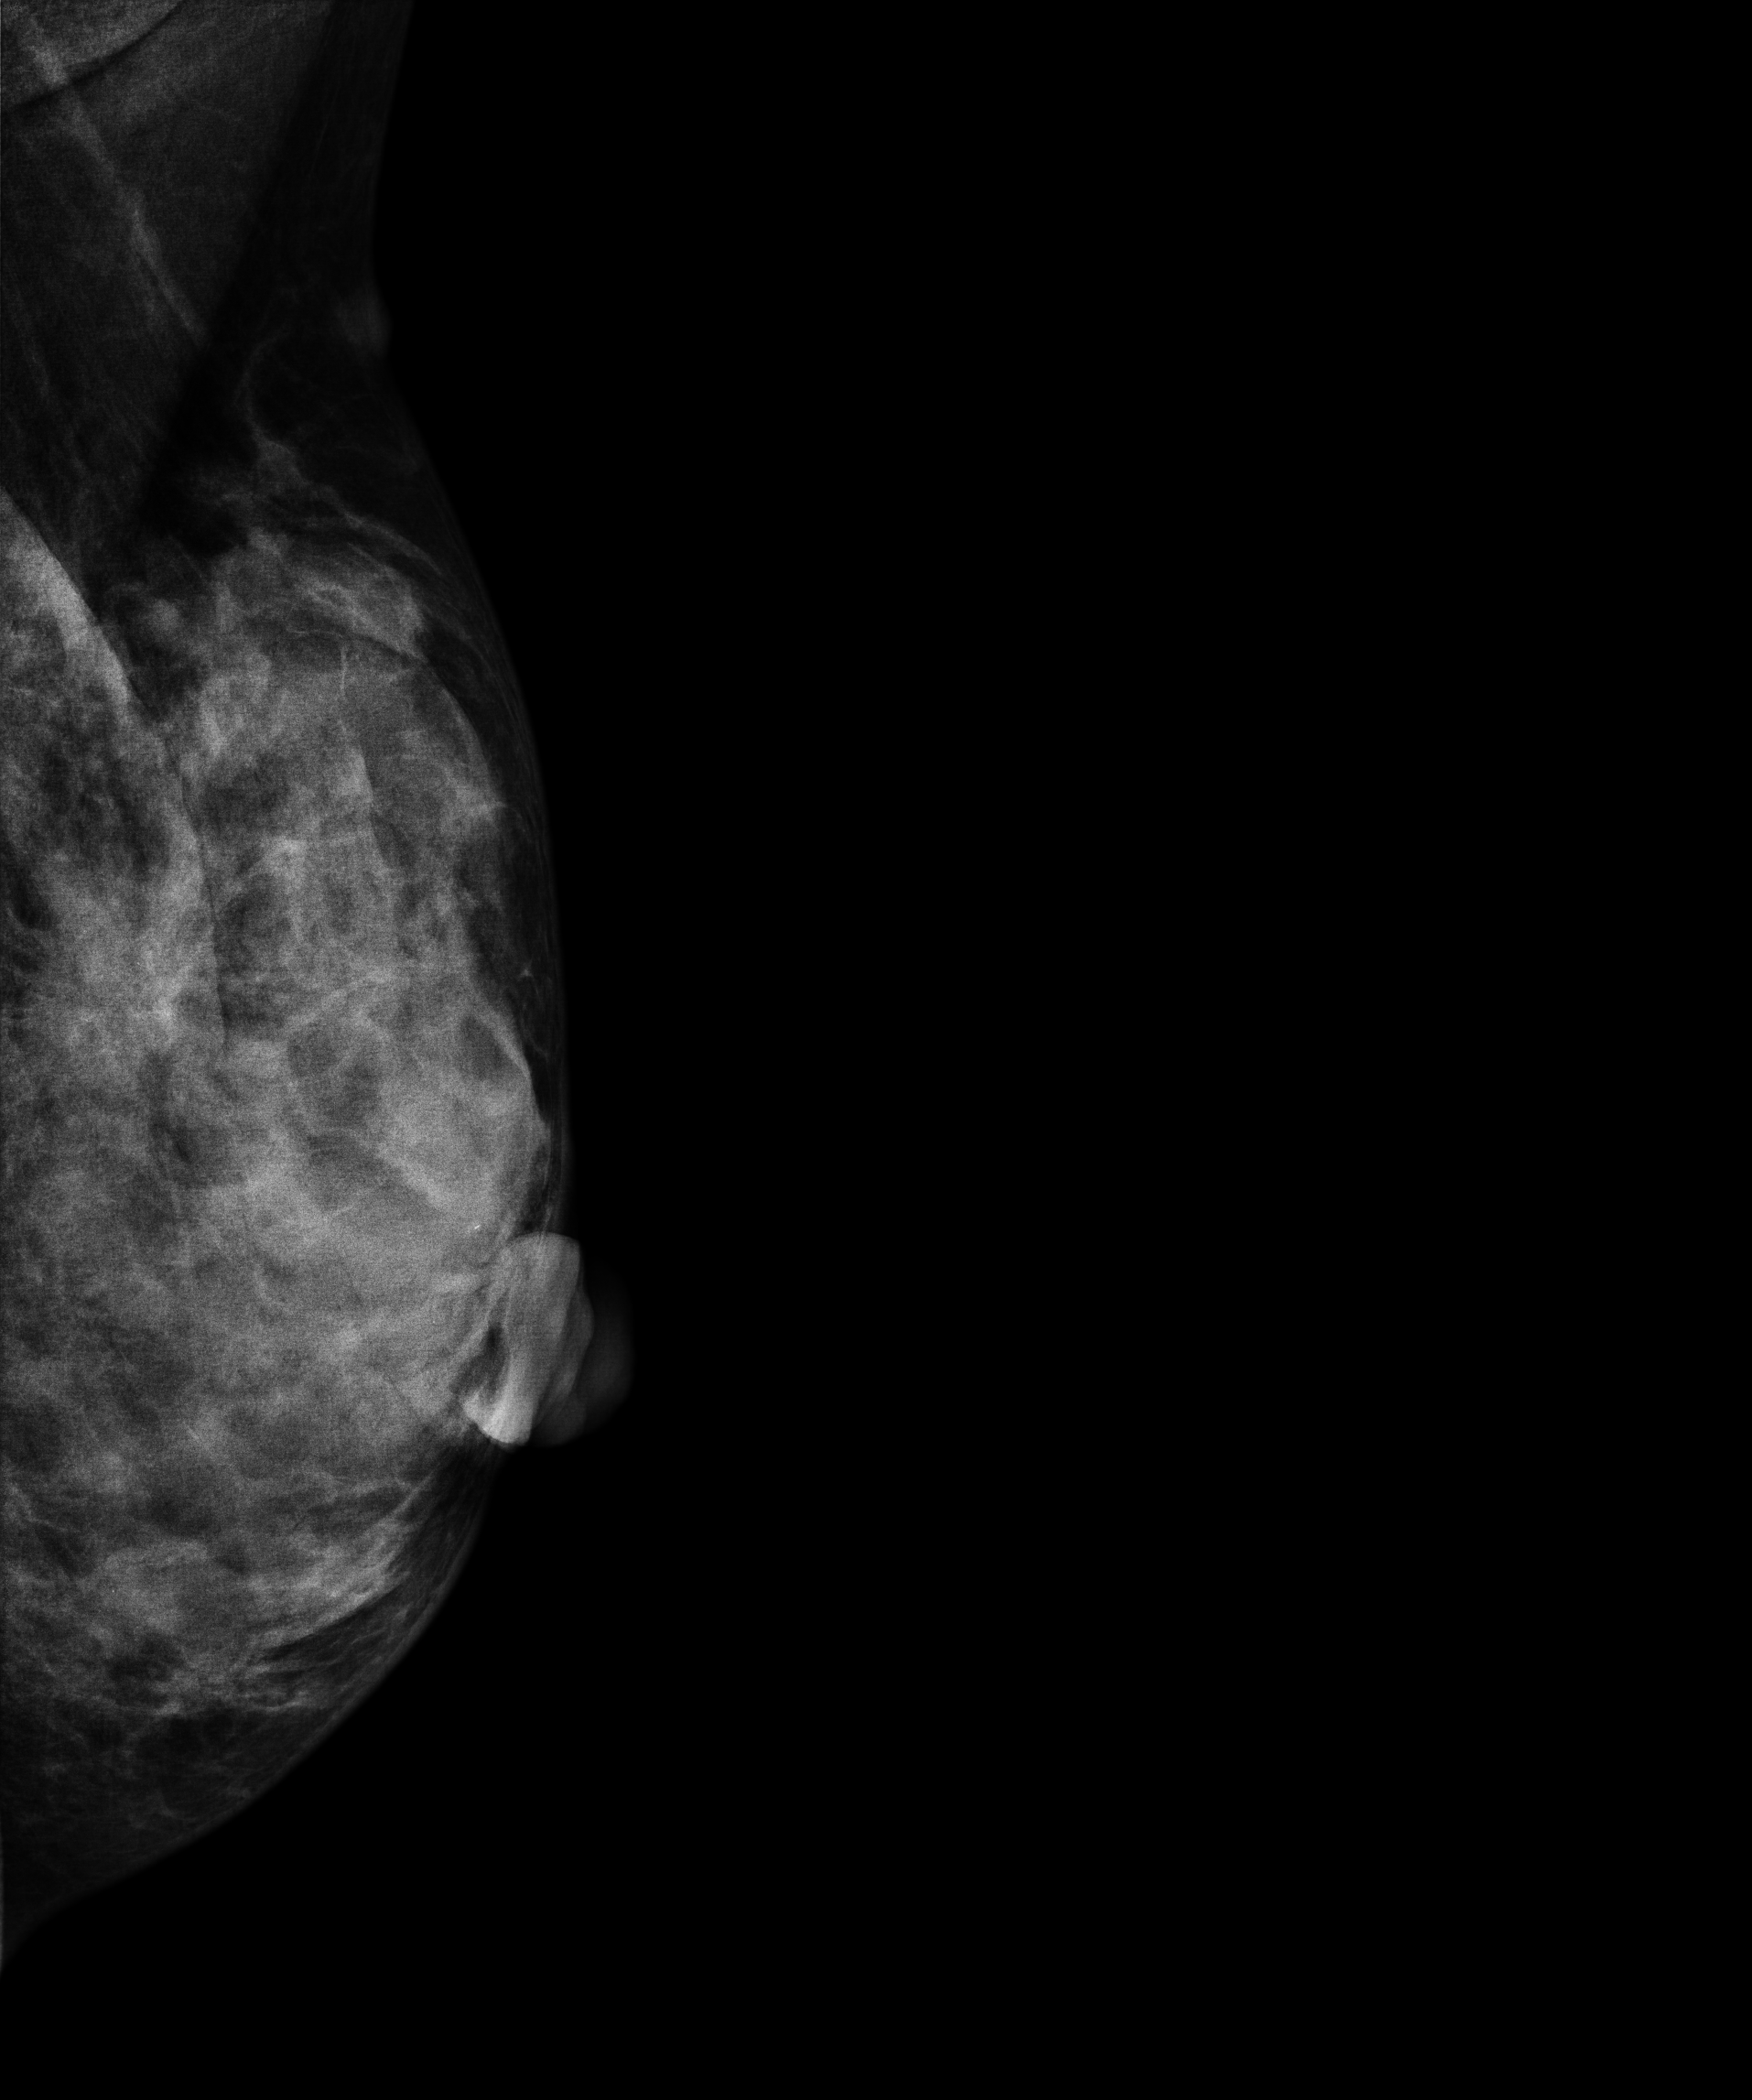
Mammogram, left breast, MLO view. 51-year-old patient.
This breast has a mass, histologically confirmed malignant. Molecular subtype: luminal B.